Mammogram — left medio-lateral oblique. 34 y/o patient.
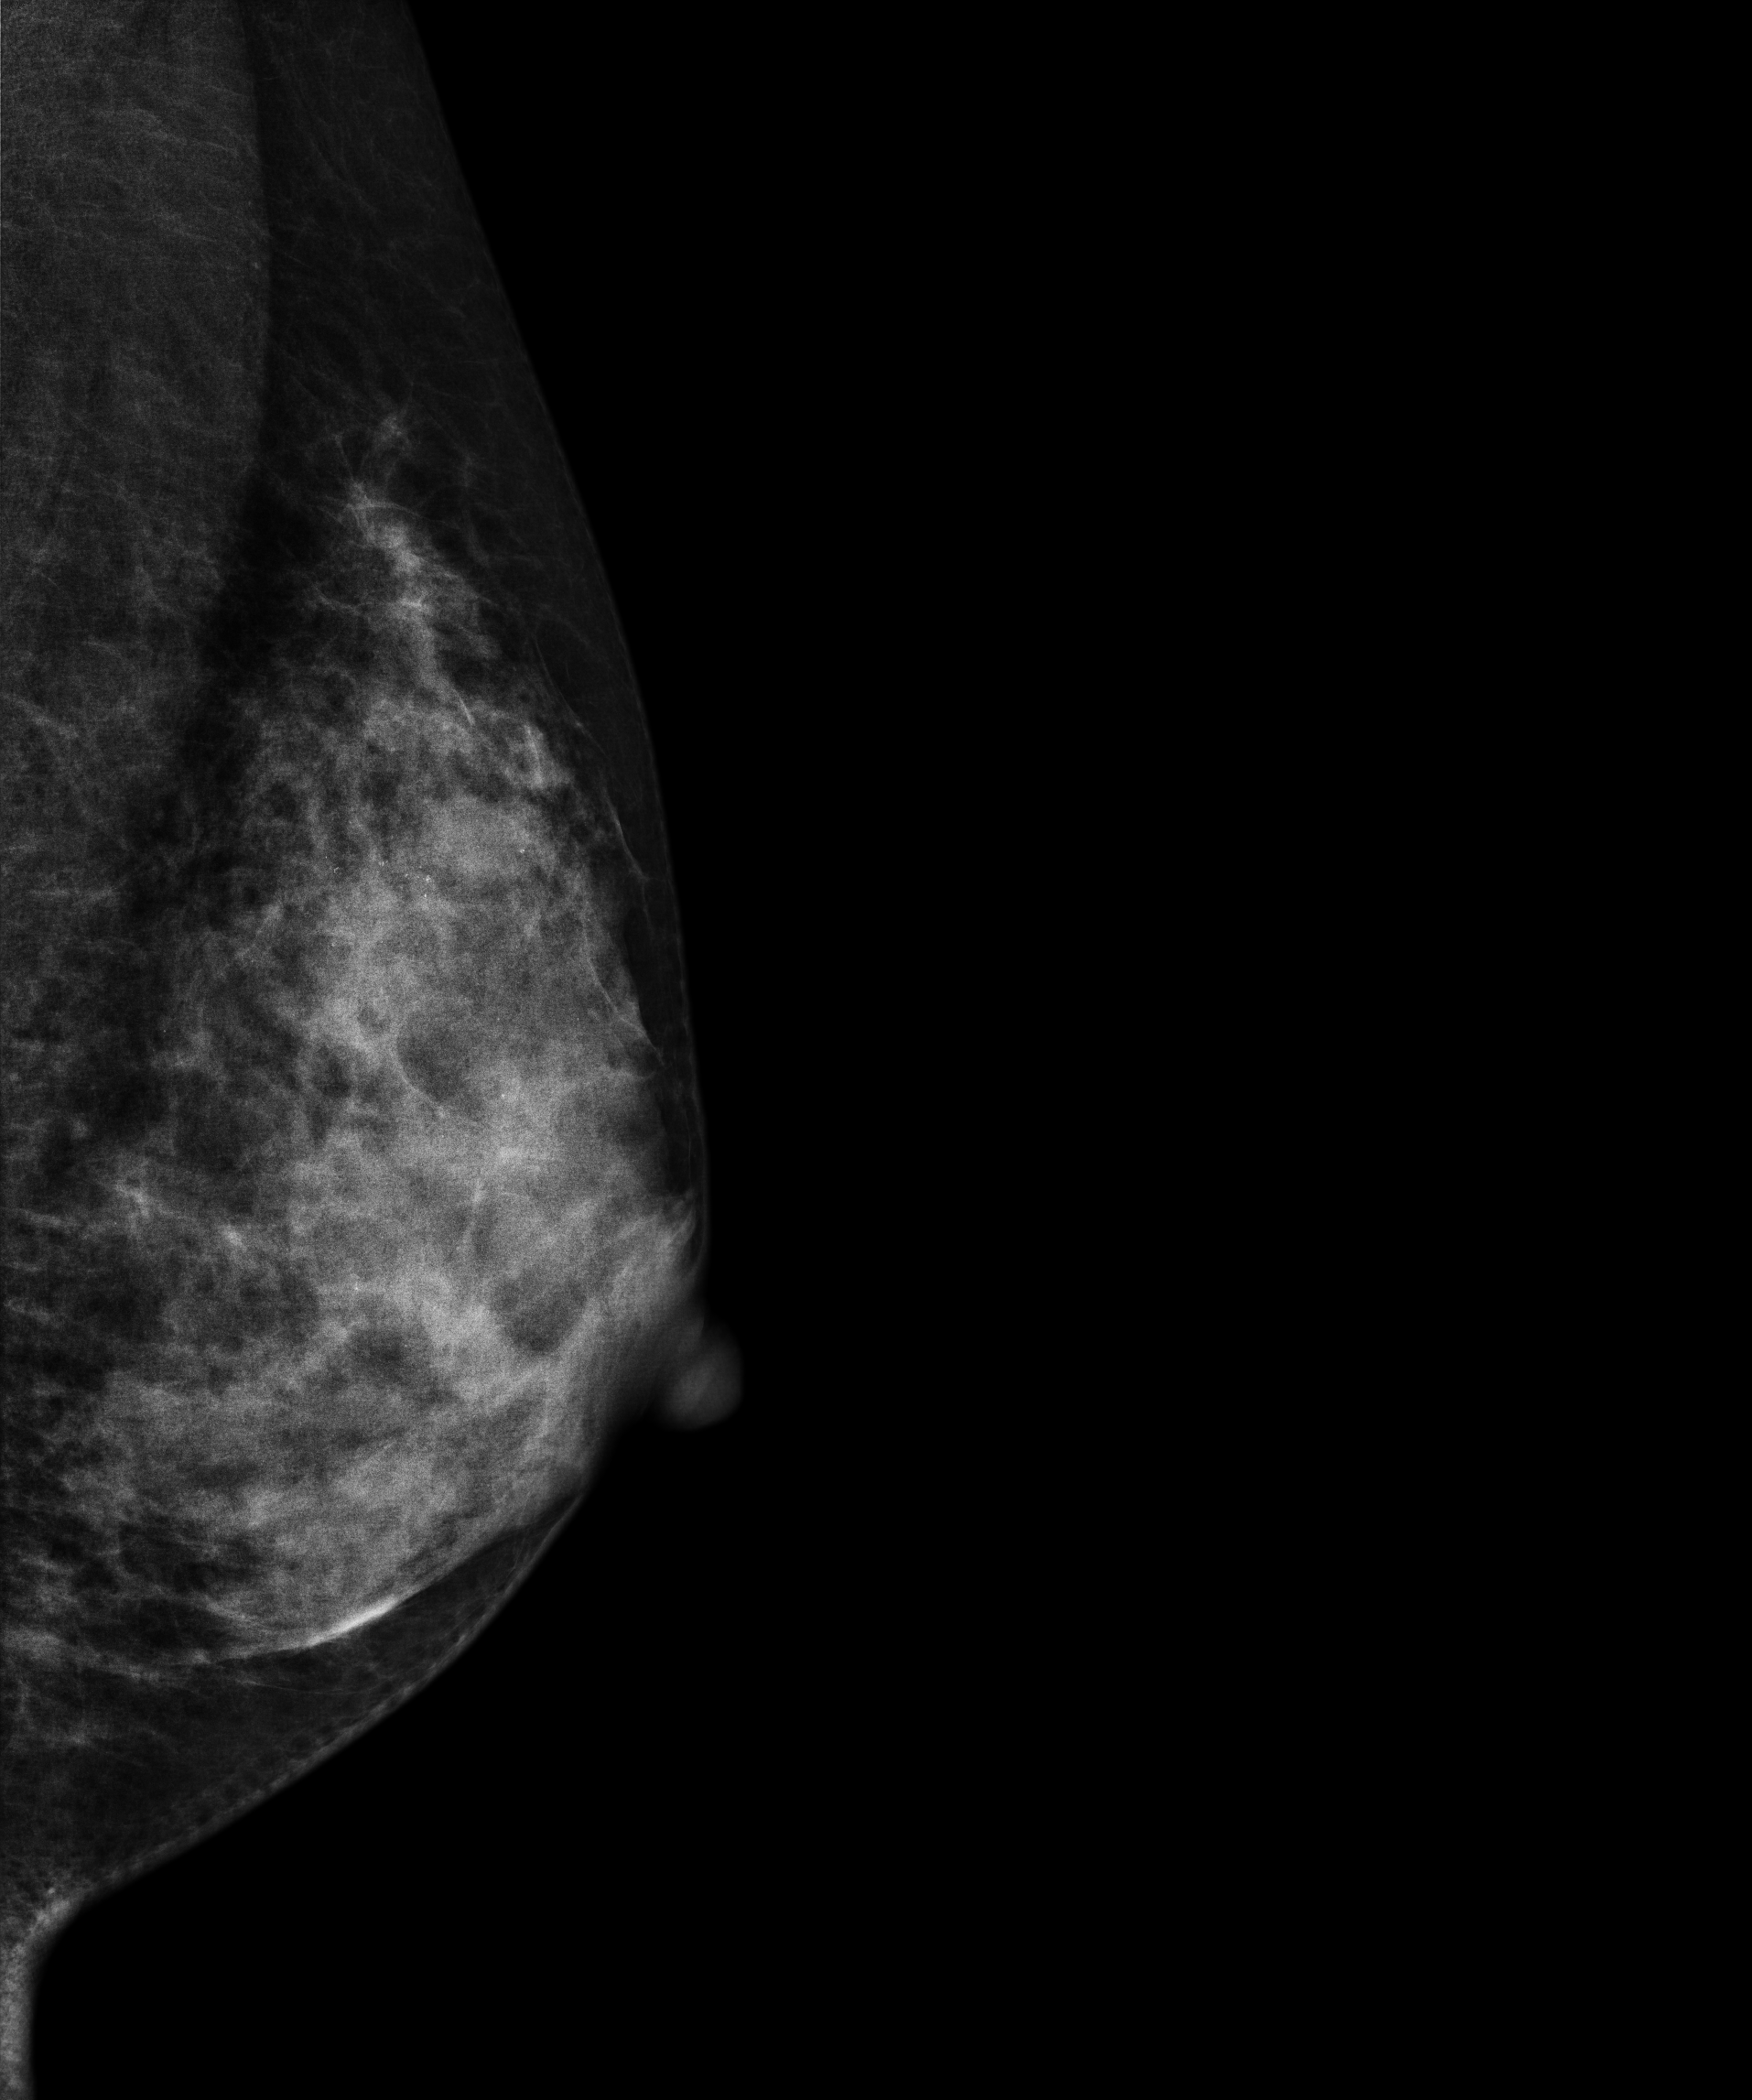
This breast has calcifications, pathology-confirmed benign.